Left-breast mammogram, medio-lateral oblique. 50 y/o patient.
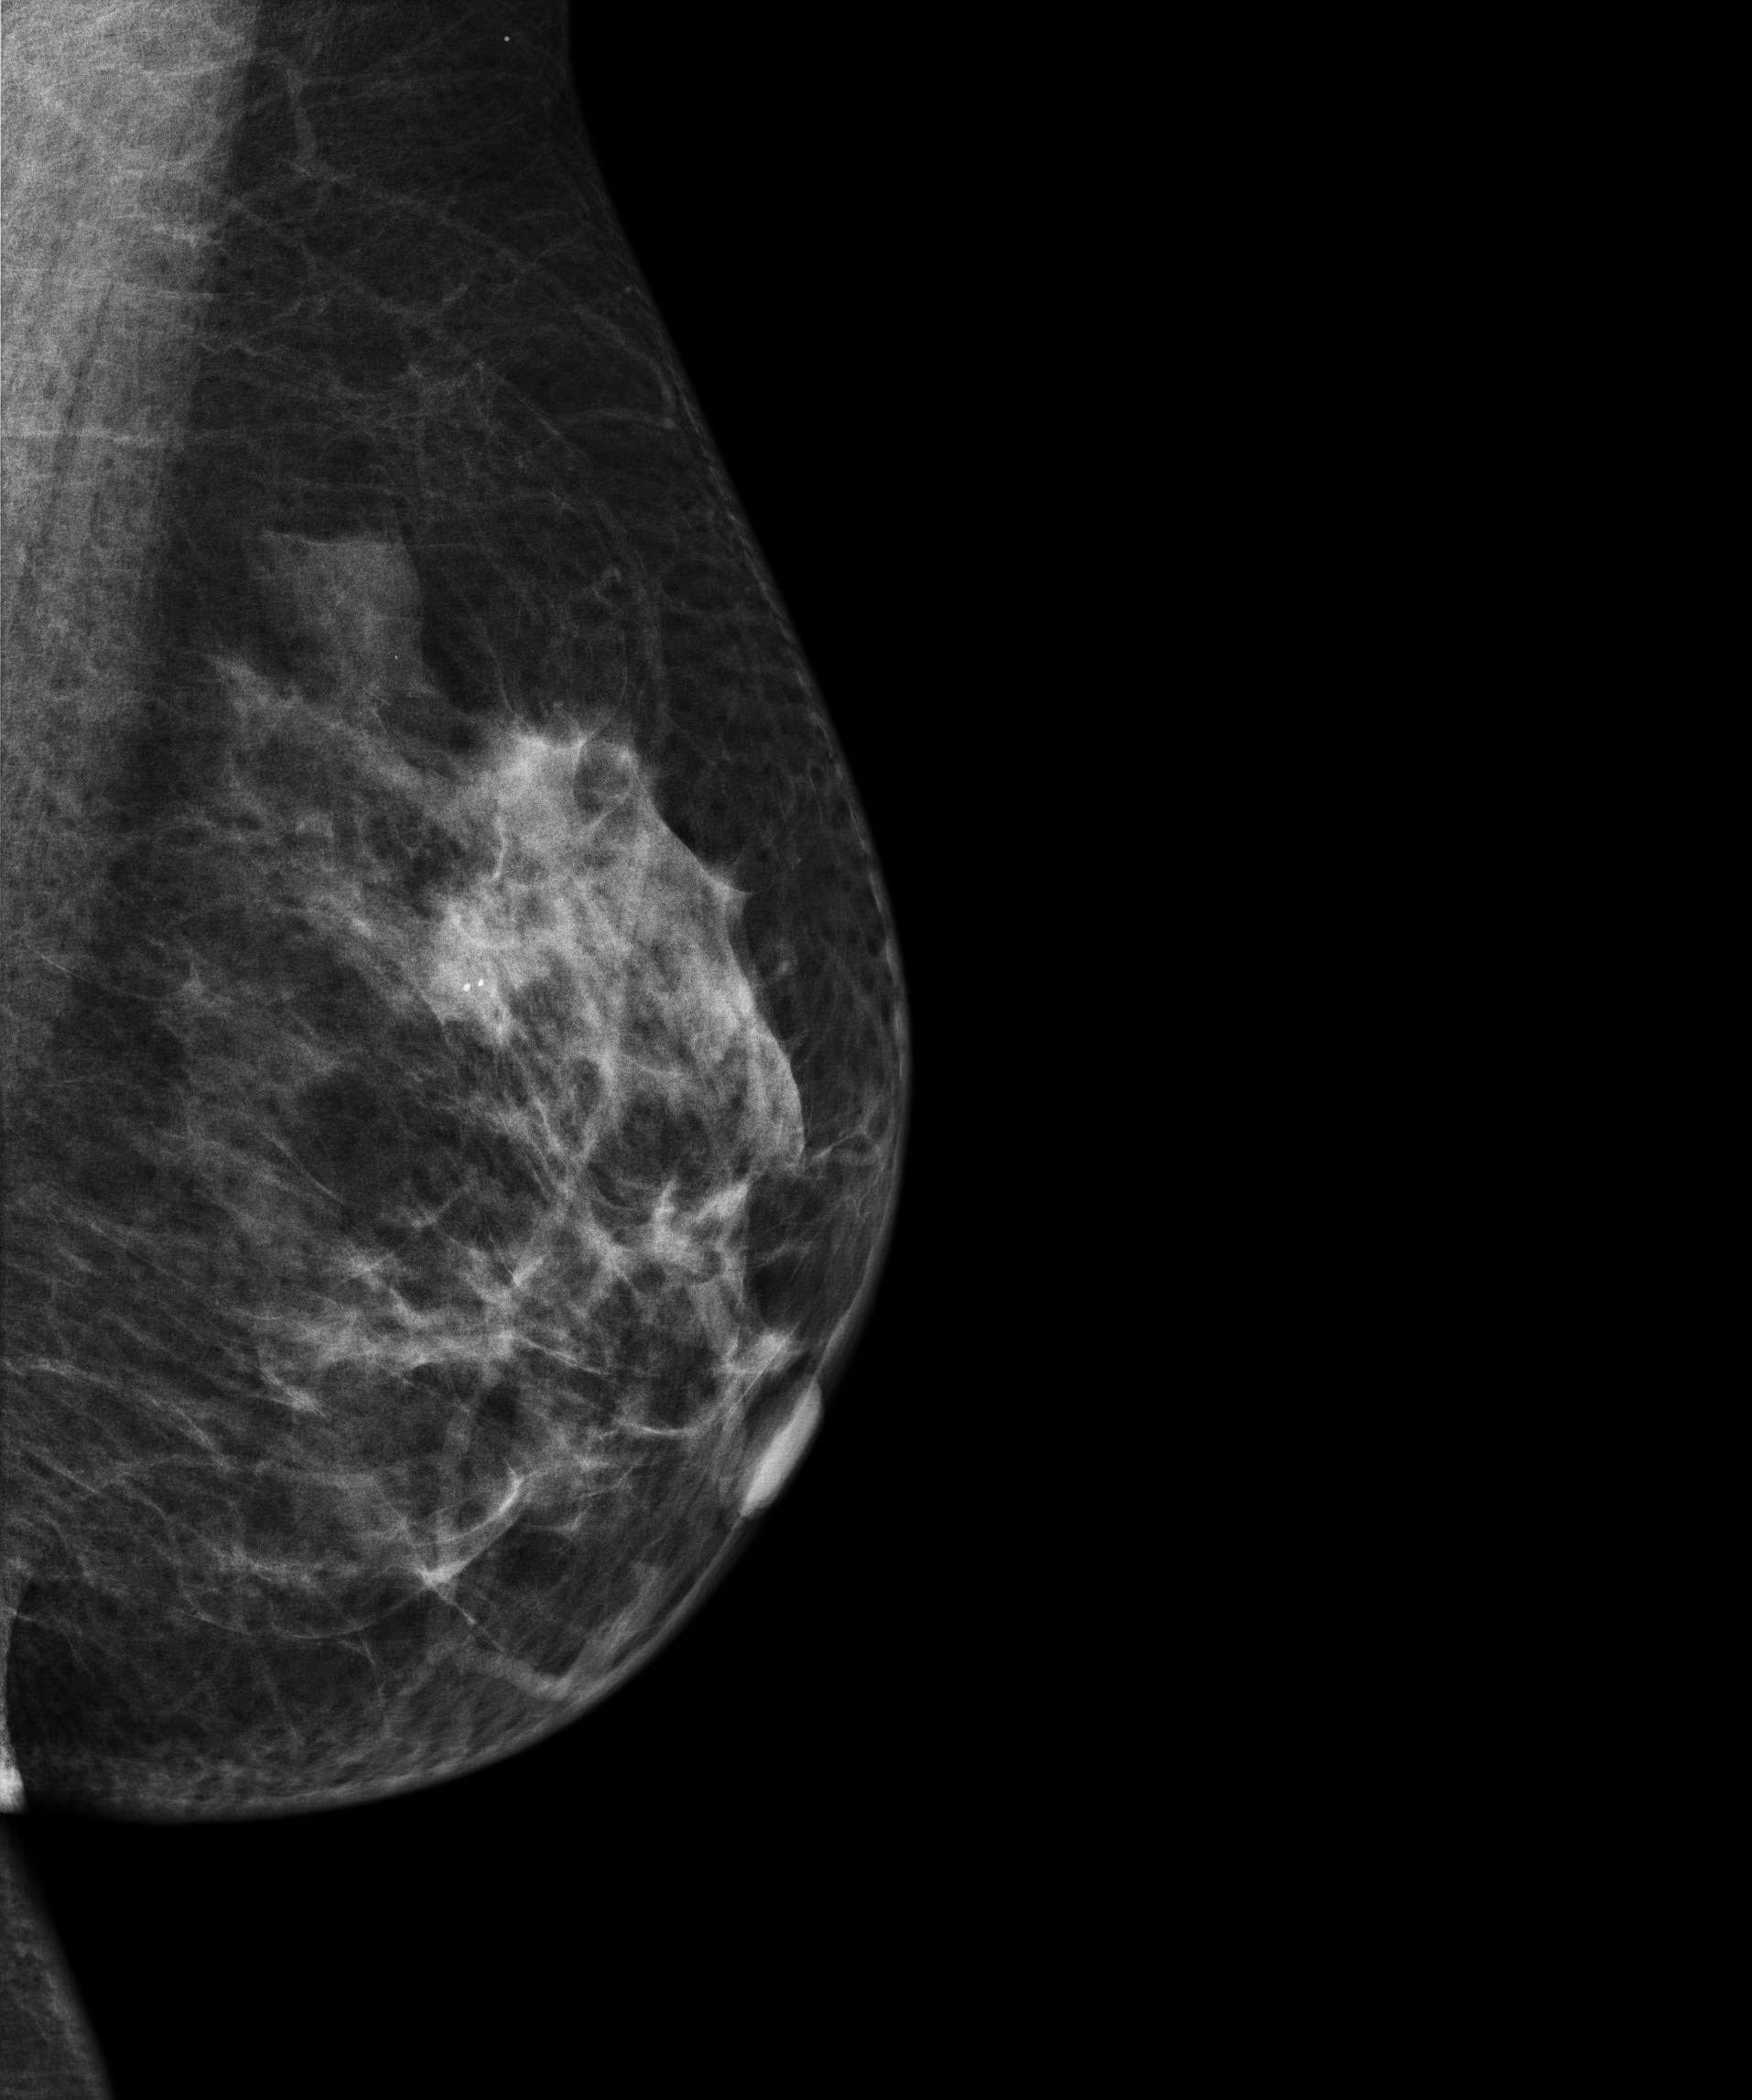
This breast has a mass and calcifications, biopsy-confirmed benign.